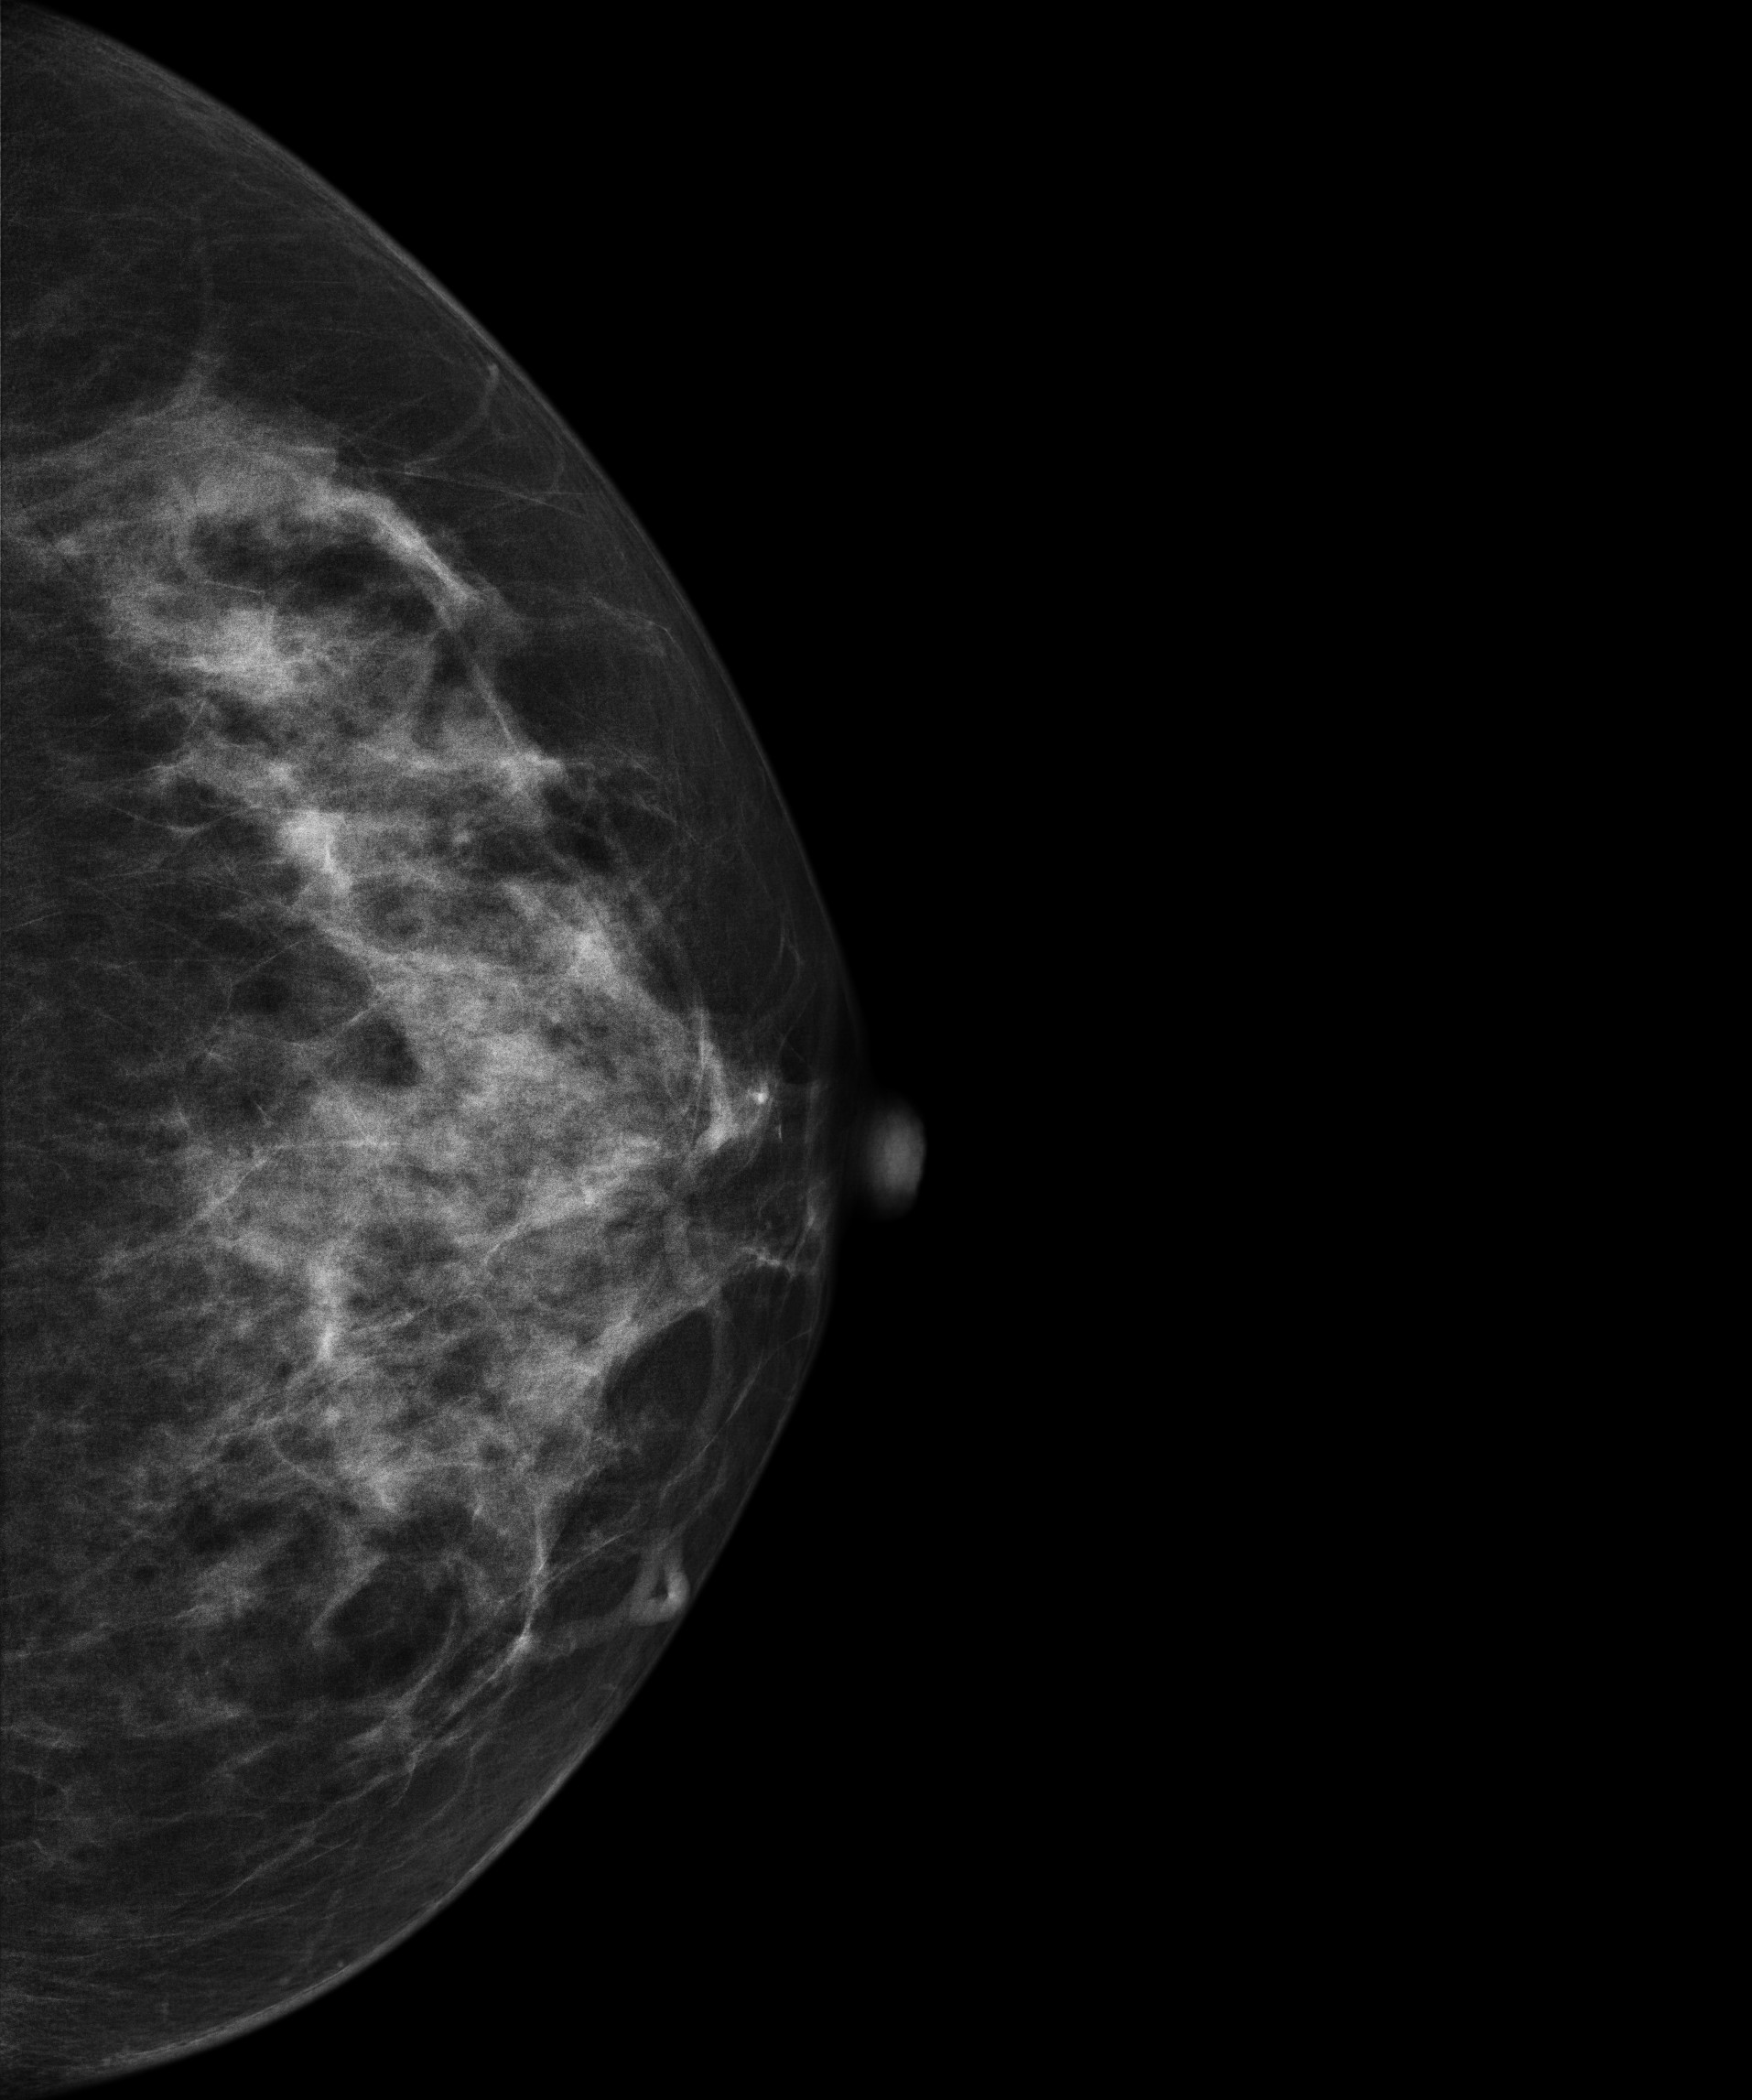
Mammogram, left breast, cranio-caudal view. 55-year-old patient.
This breast has a mass, histologically confirmed malignant.